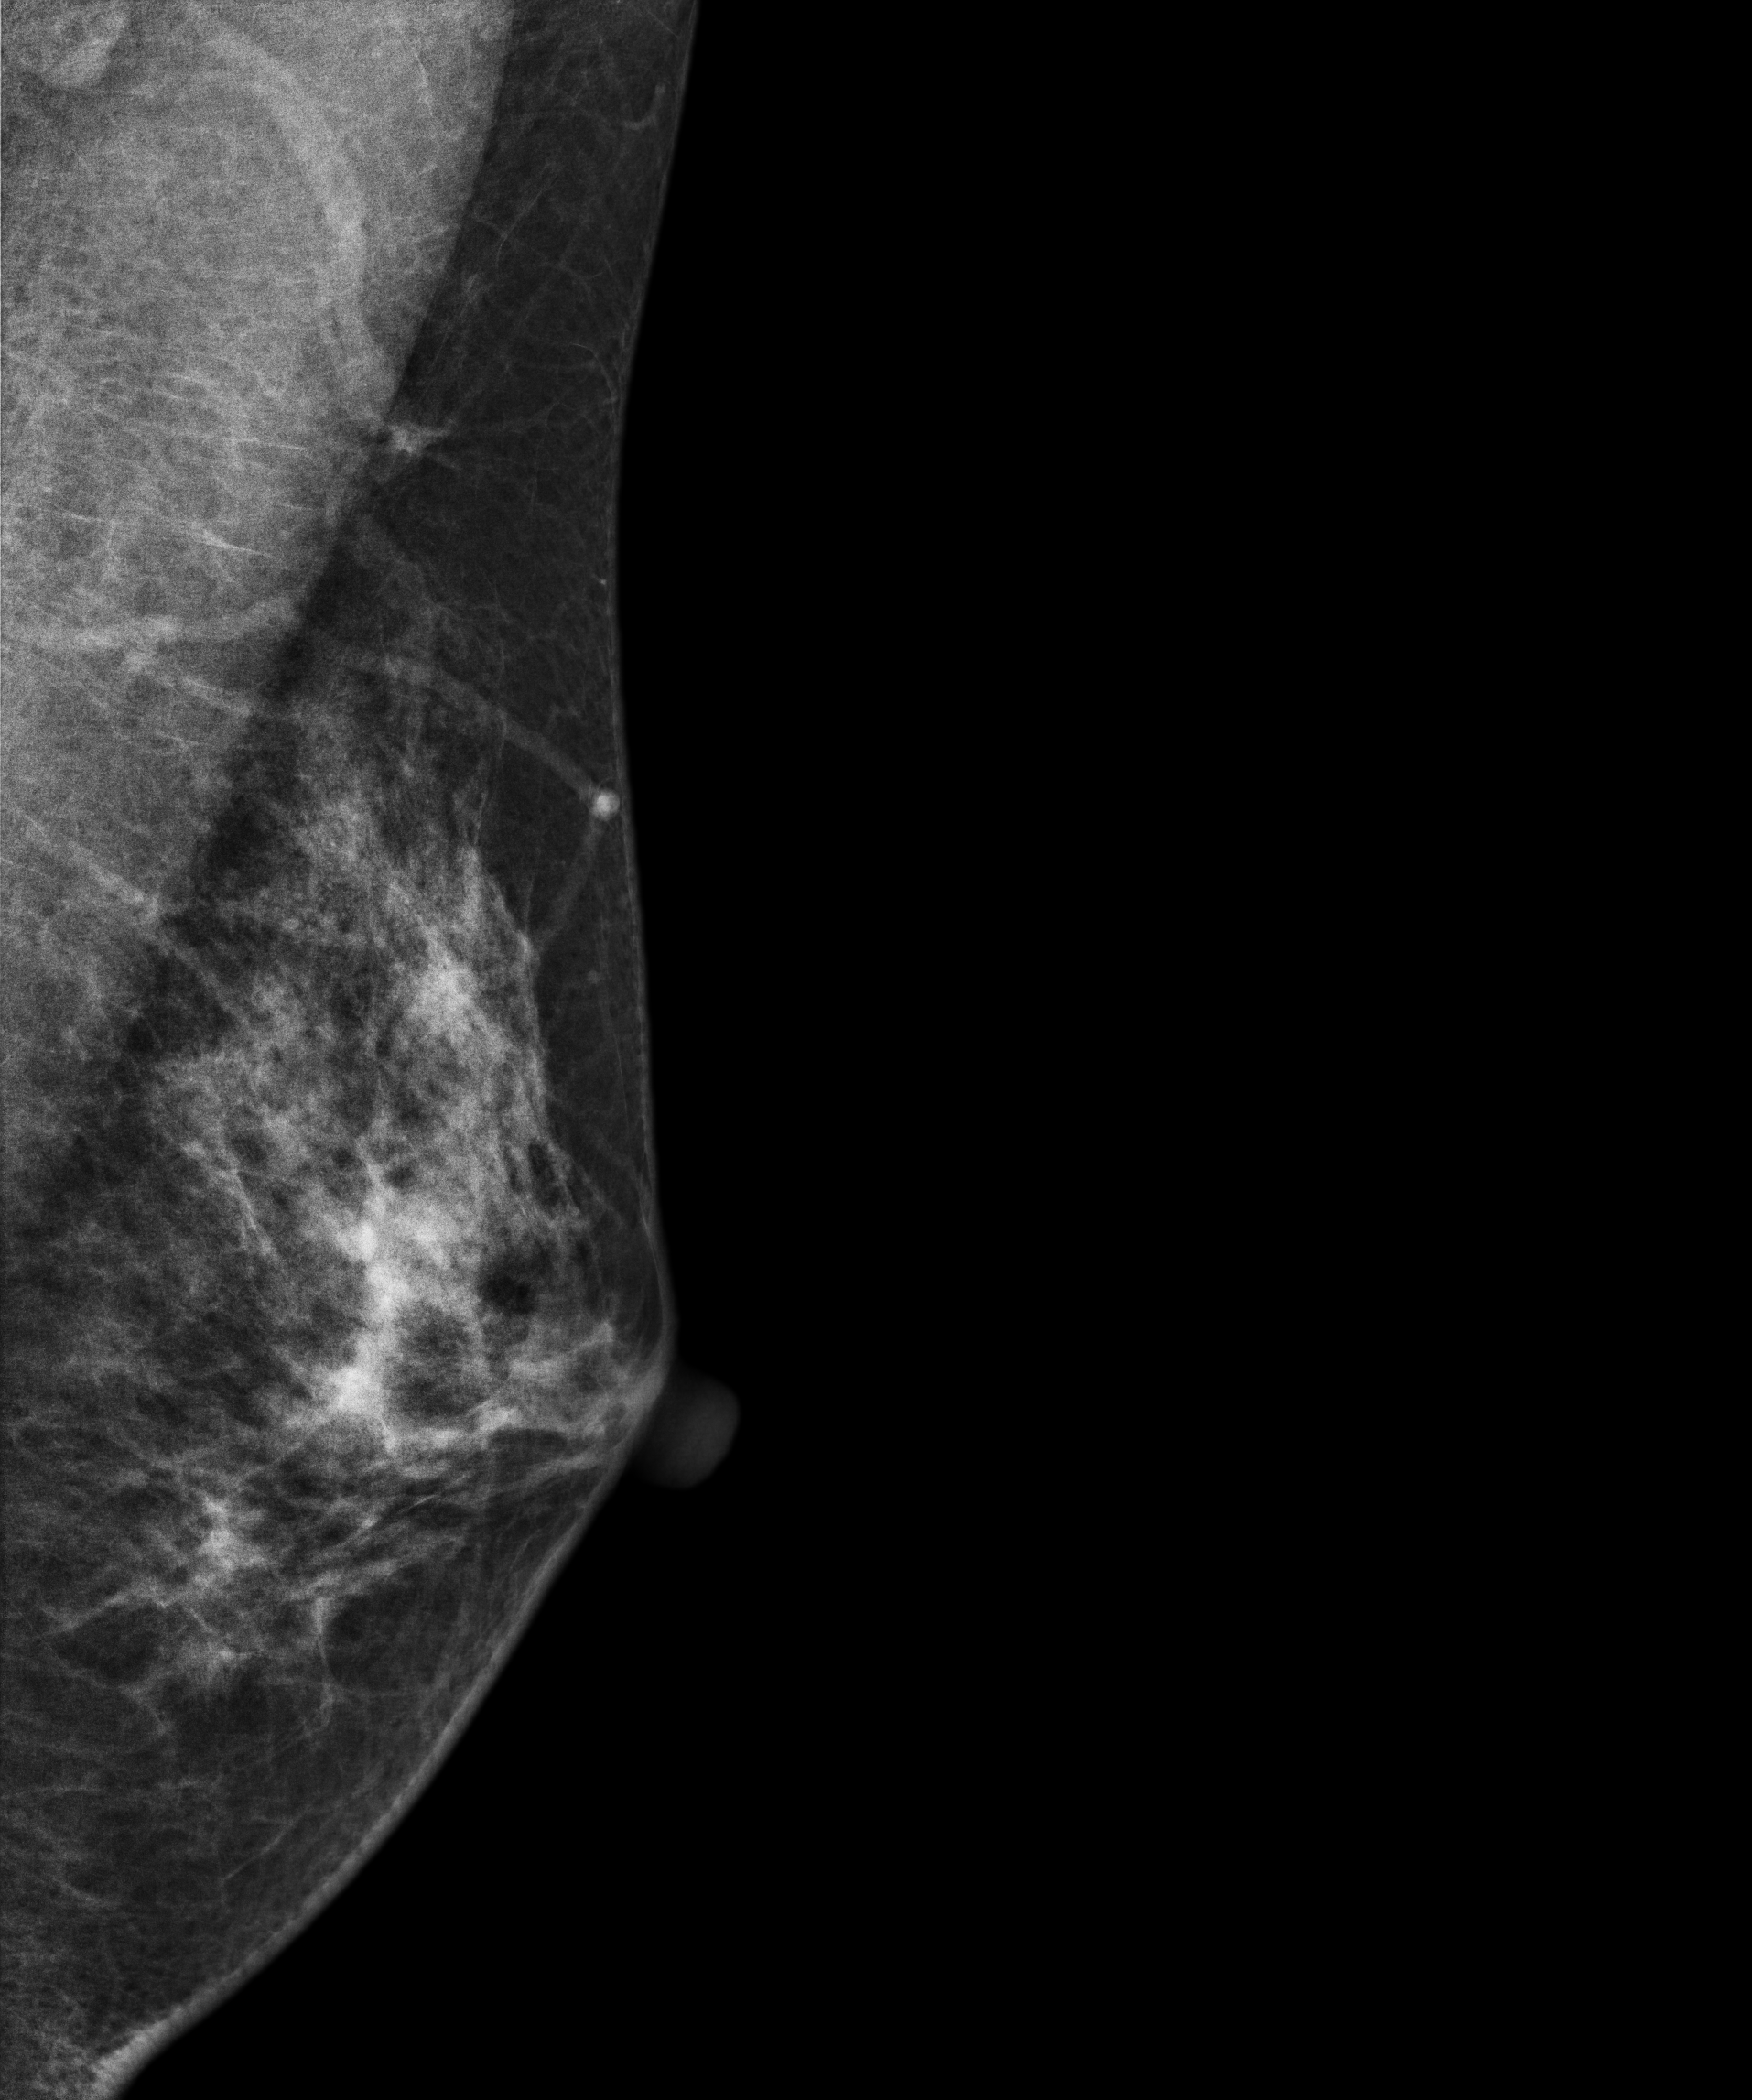
Left-breast mammogram, MLO. 35-year-old patient.
This breast has a mass, biopsy-confirmed malignant.